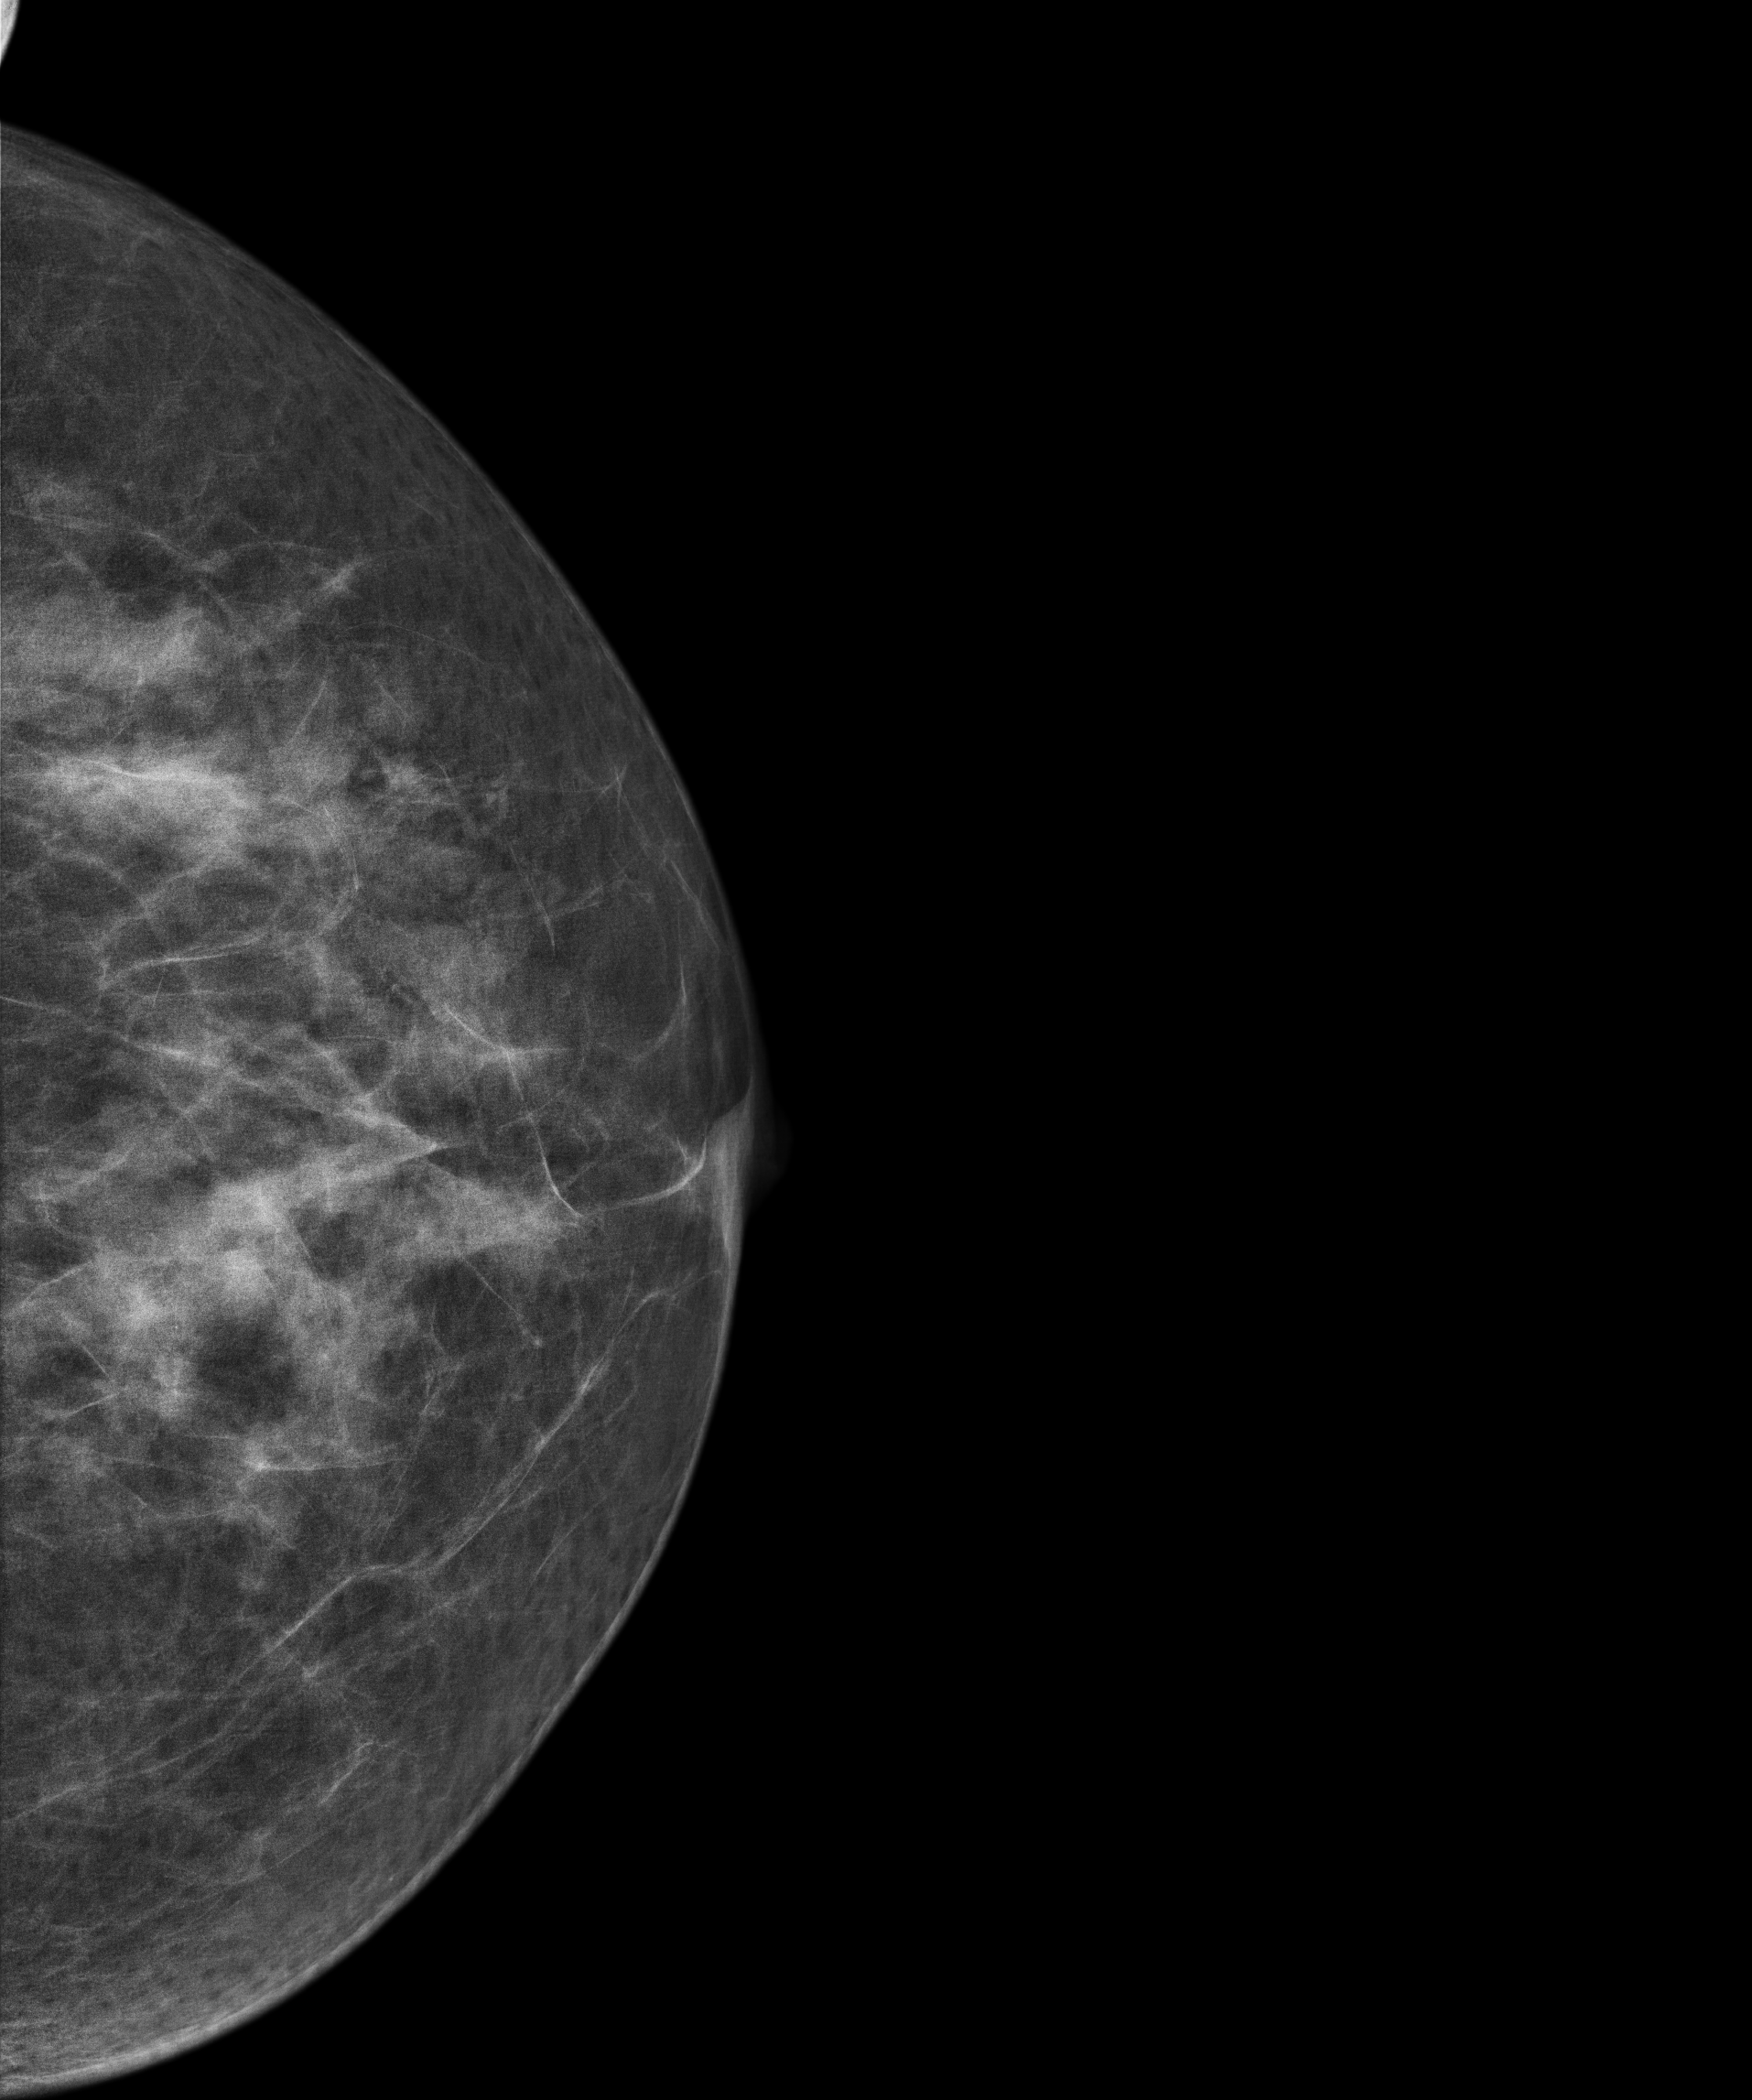
CC mammogram of the left breast. 63-year-old patient.
Contralateral breast — no documented abnormality on this side.